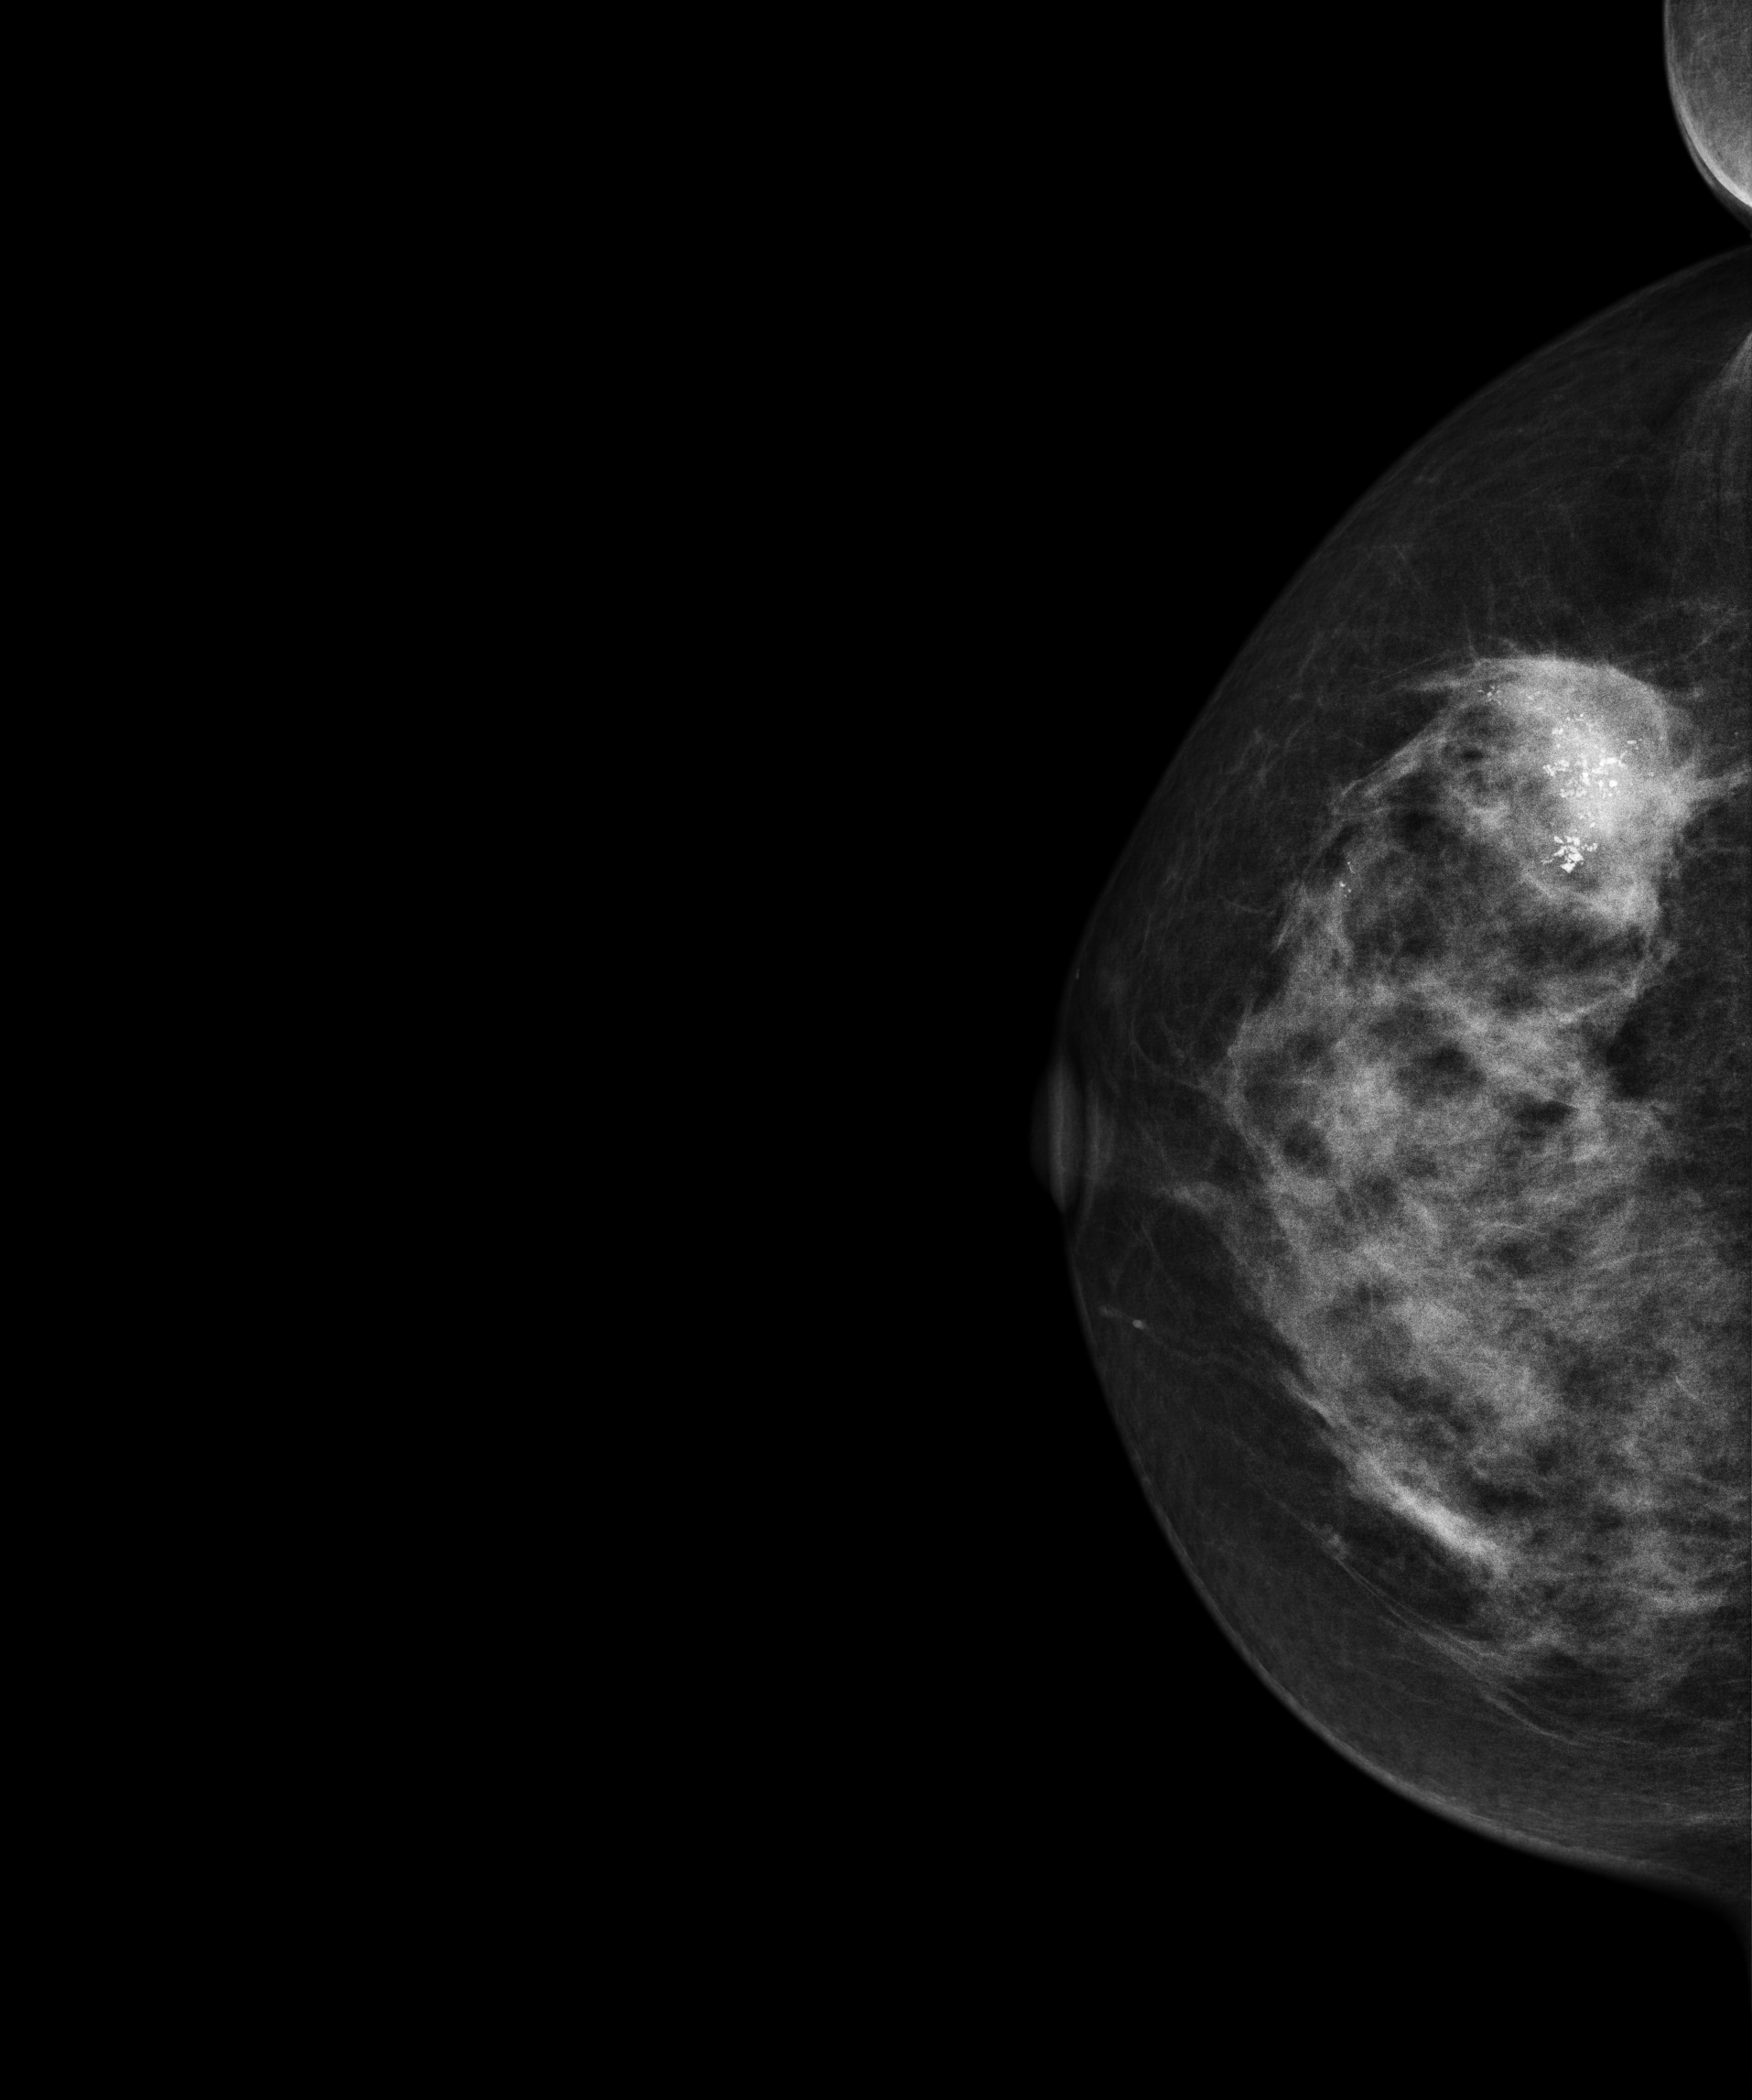
Mammogram — right CC. Patient age 60.
This breast has a mass and calcifications, biopsy-confirmed malignant. Molecular subtype: luminal B.